Digital mammography. Left breast, MLO projection. 28 y/o patient.
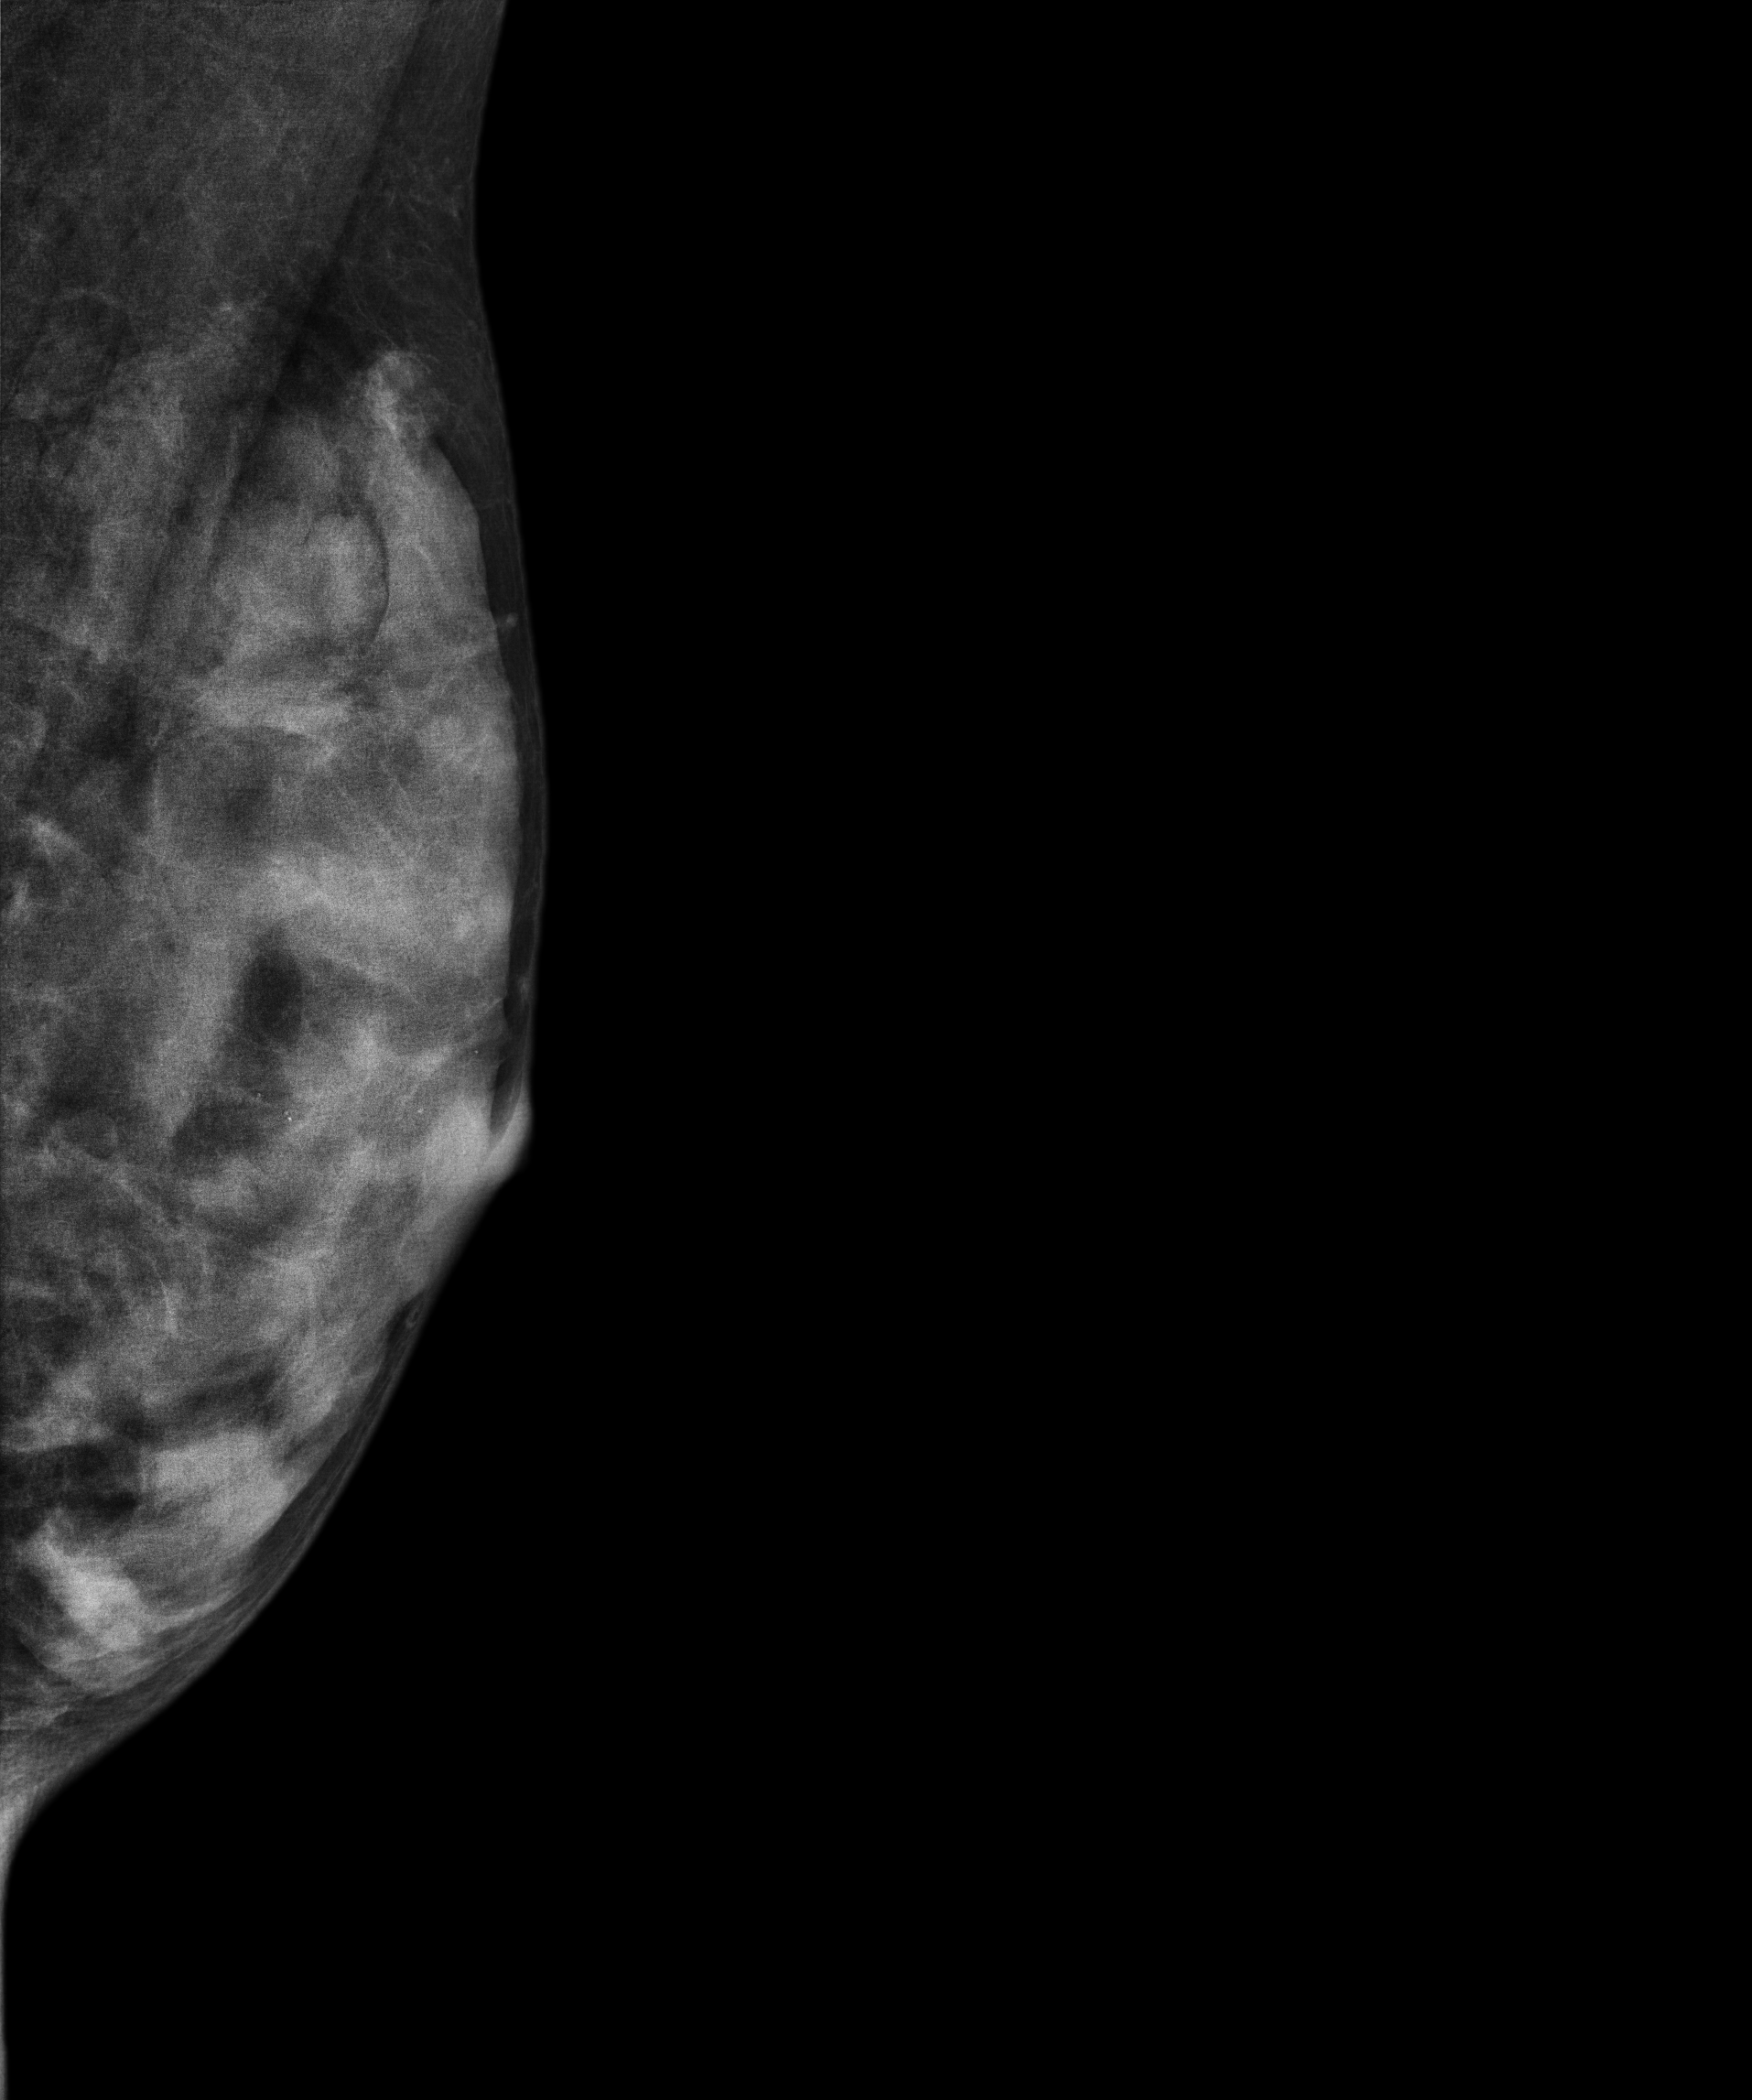
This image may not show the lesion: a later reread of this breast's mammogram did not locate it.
This breast has a mass, biopsy-proven benign.